Mammogram — left cranio-caudal. 34-year-old patient.
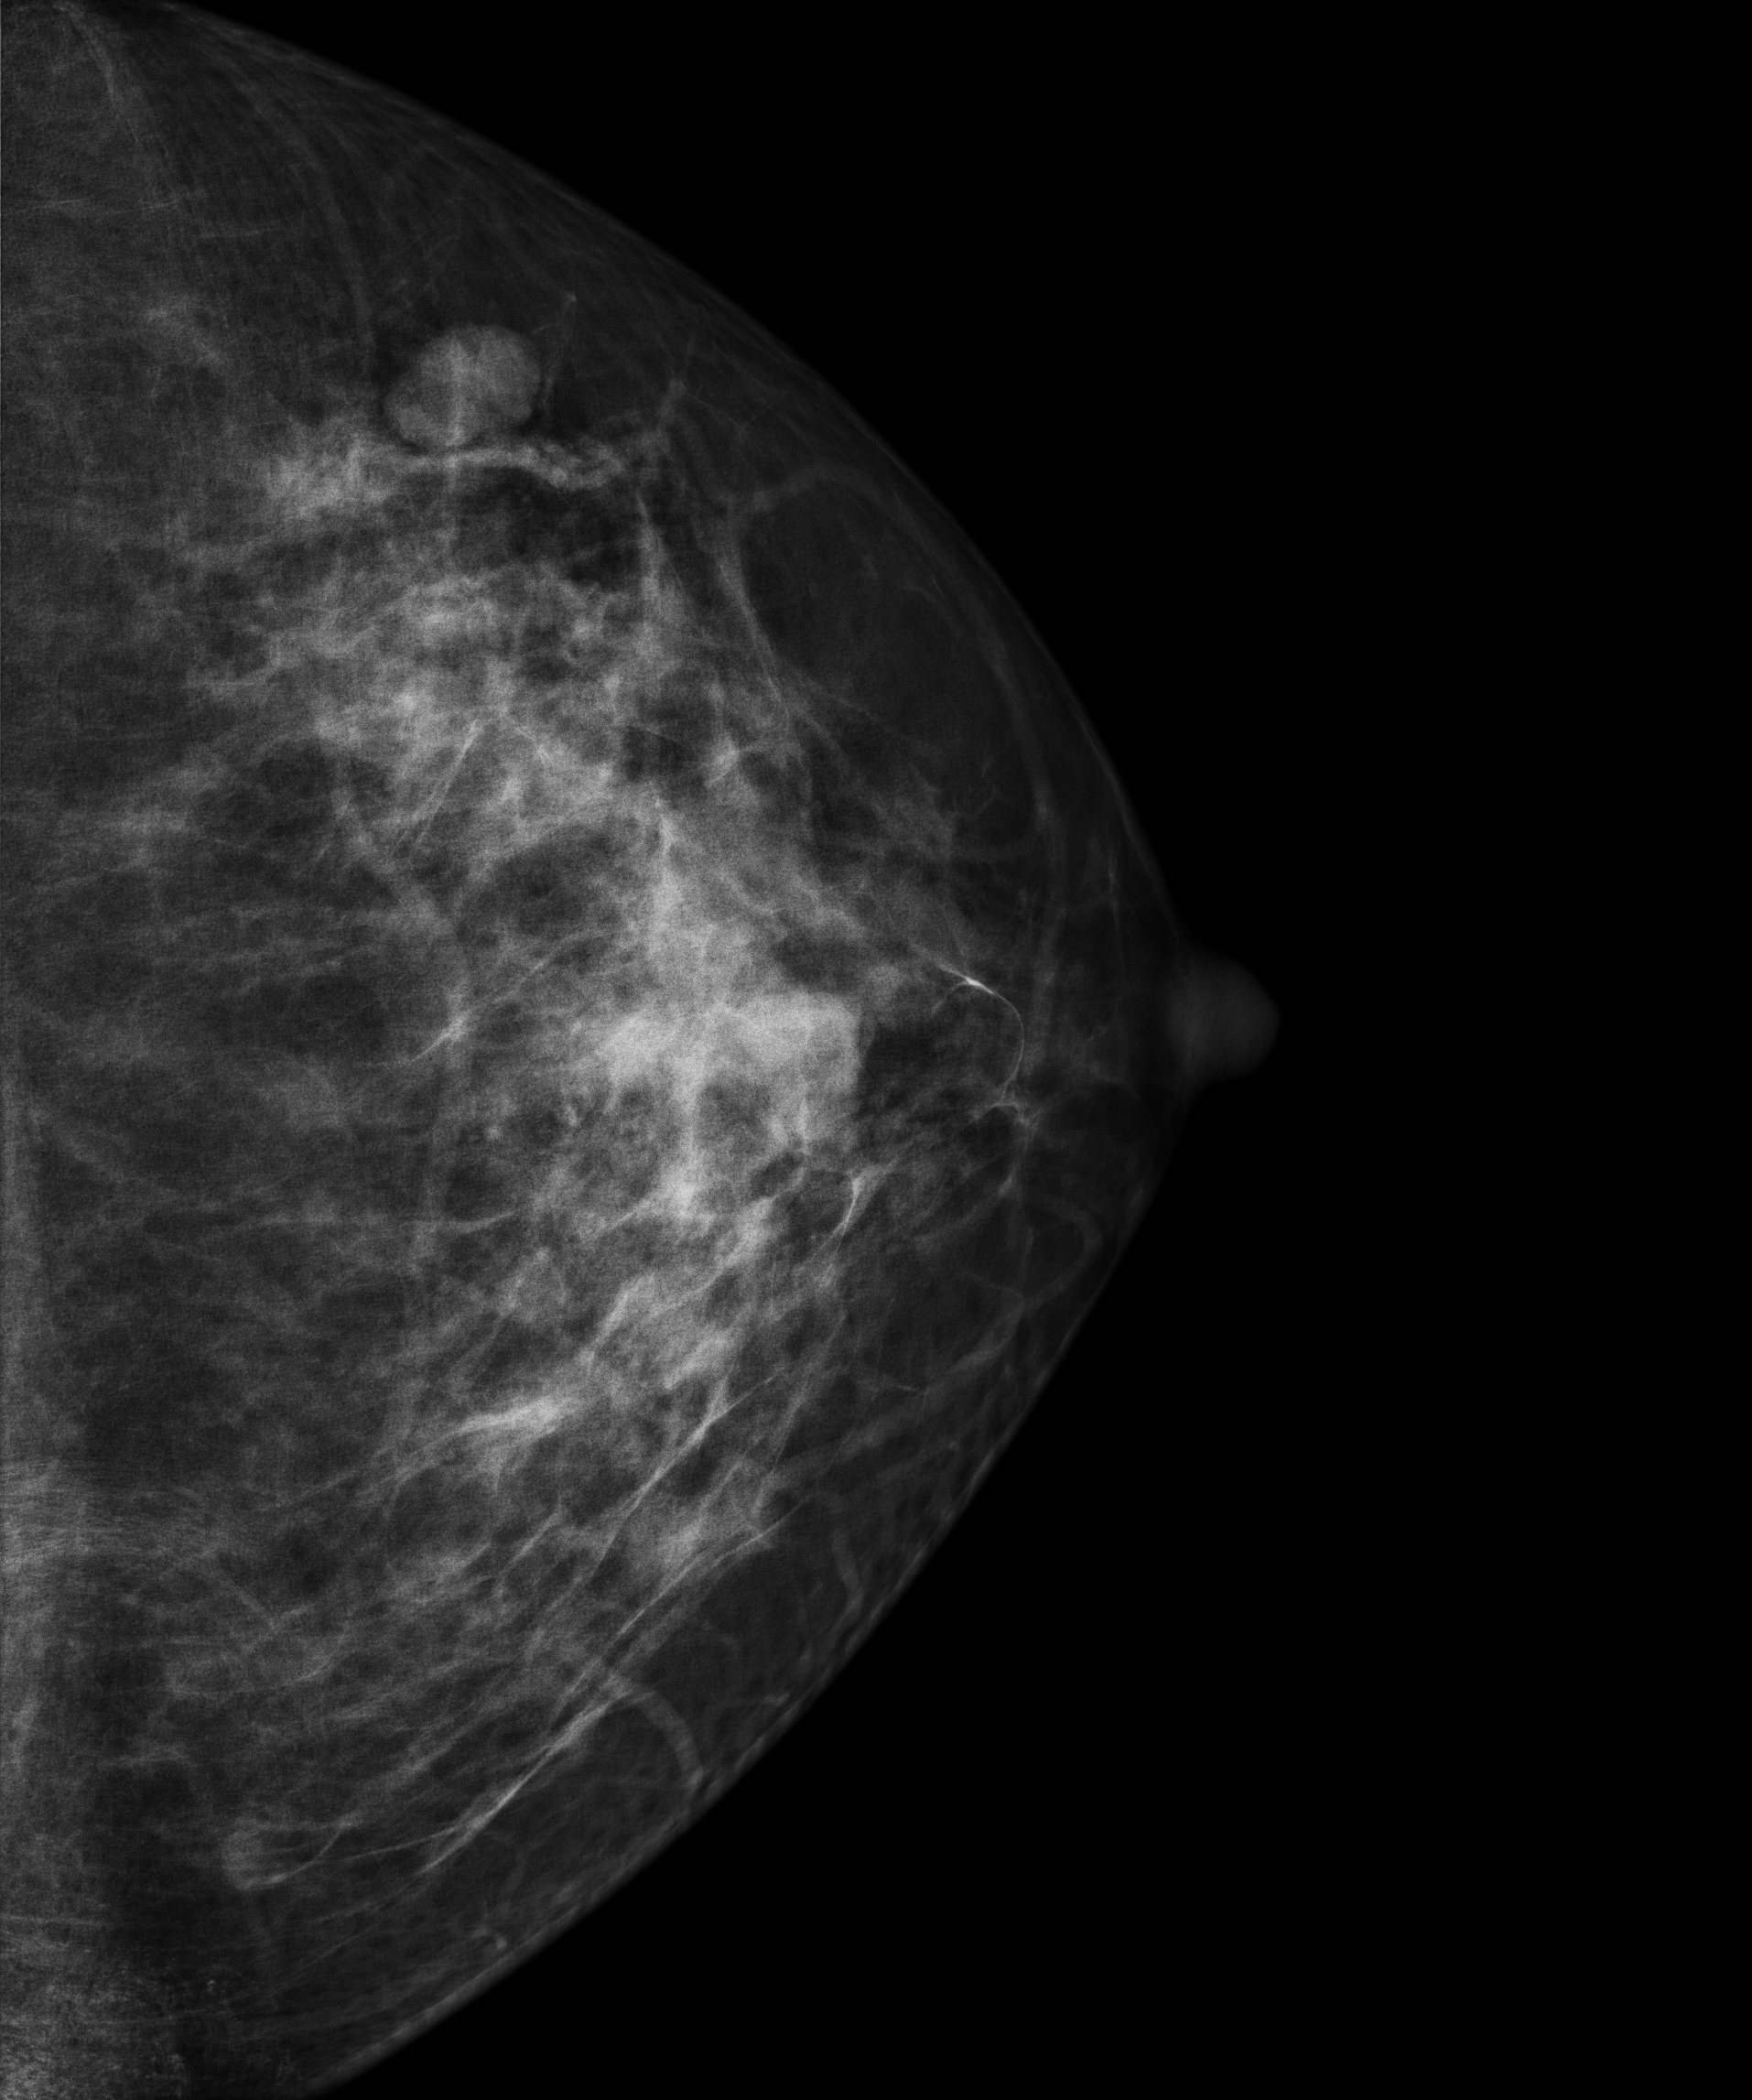
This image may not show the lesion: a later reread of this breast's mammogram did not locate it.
This breast has a mass, biopsy-proven benign.